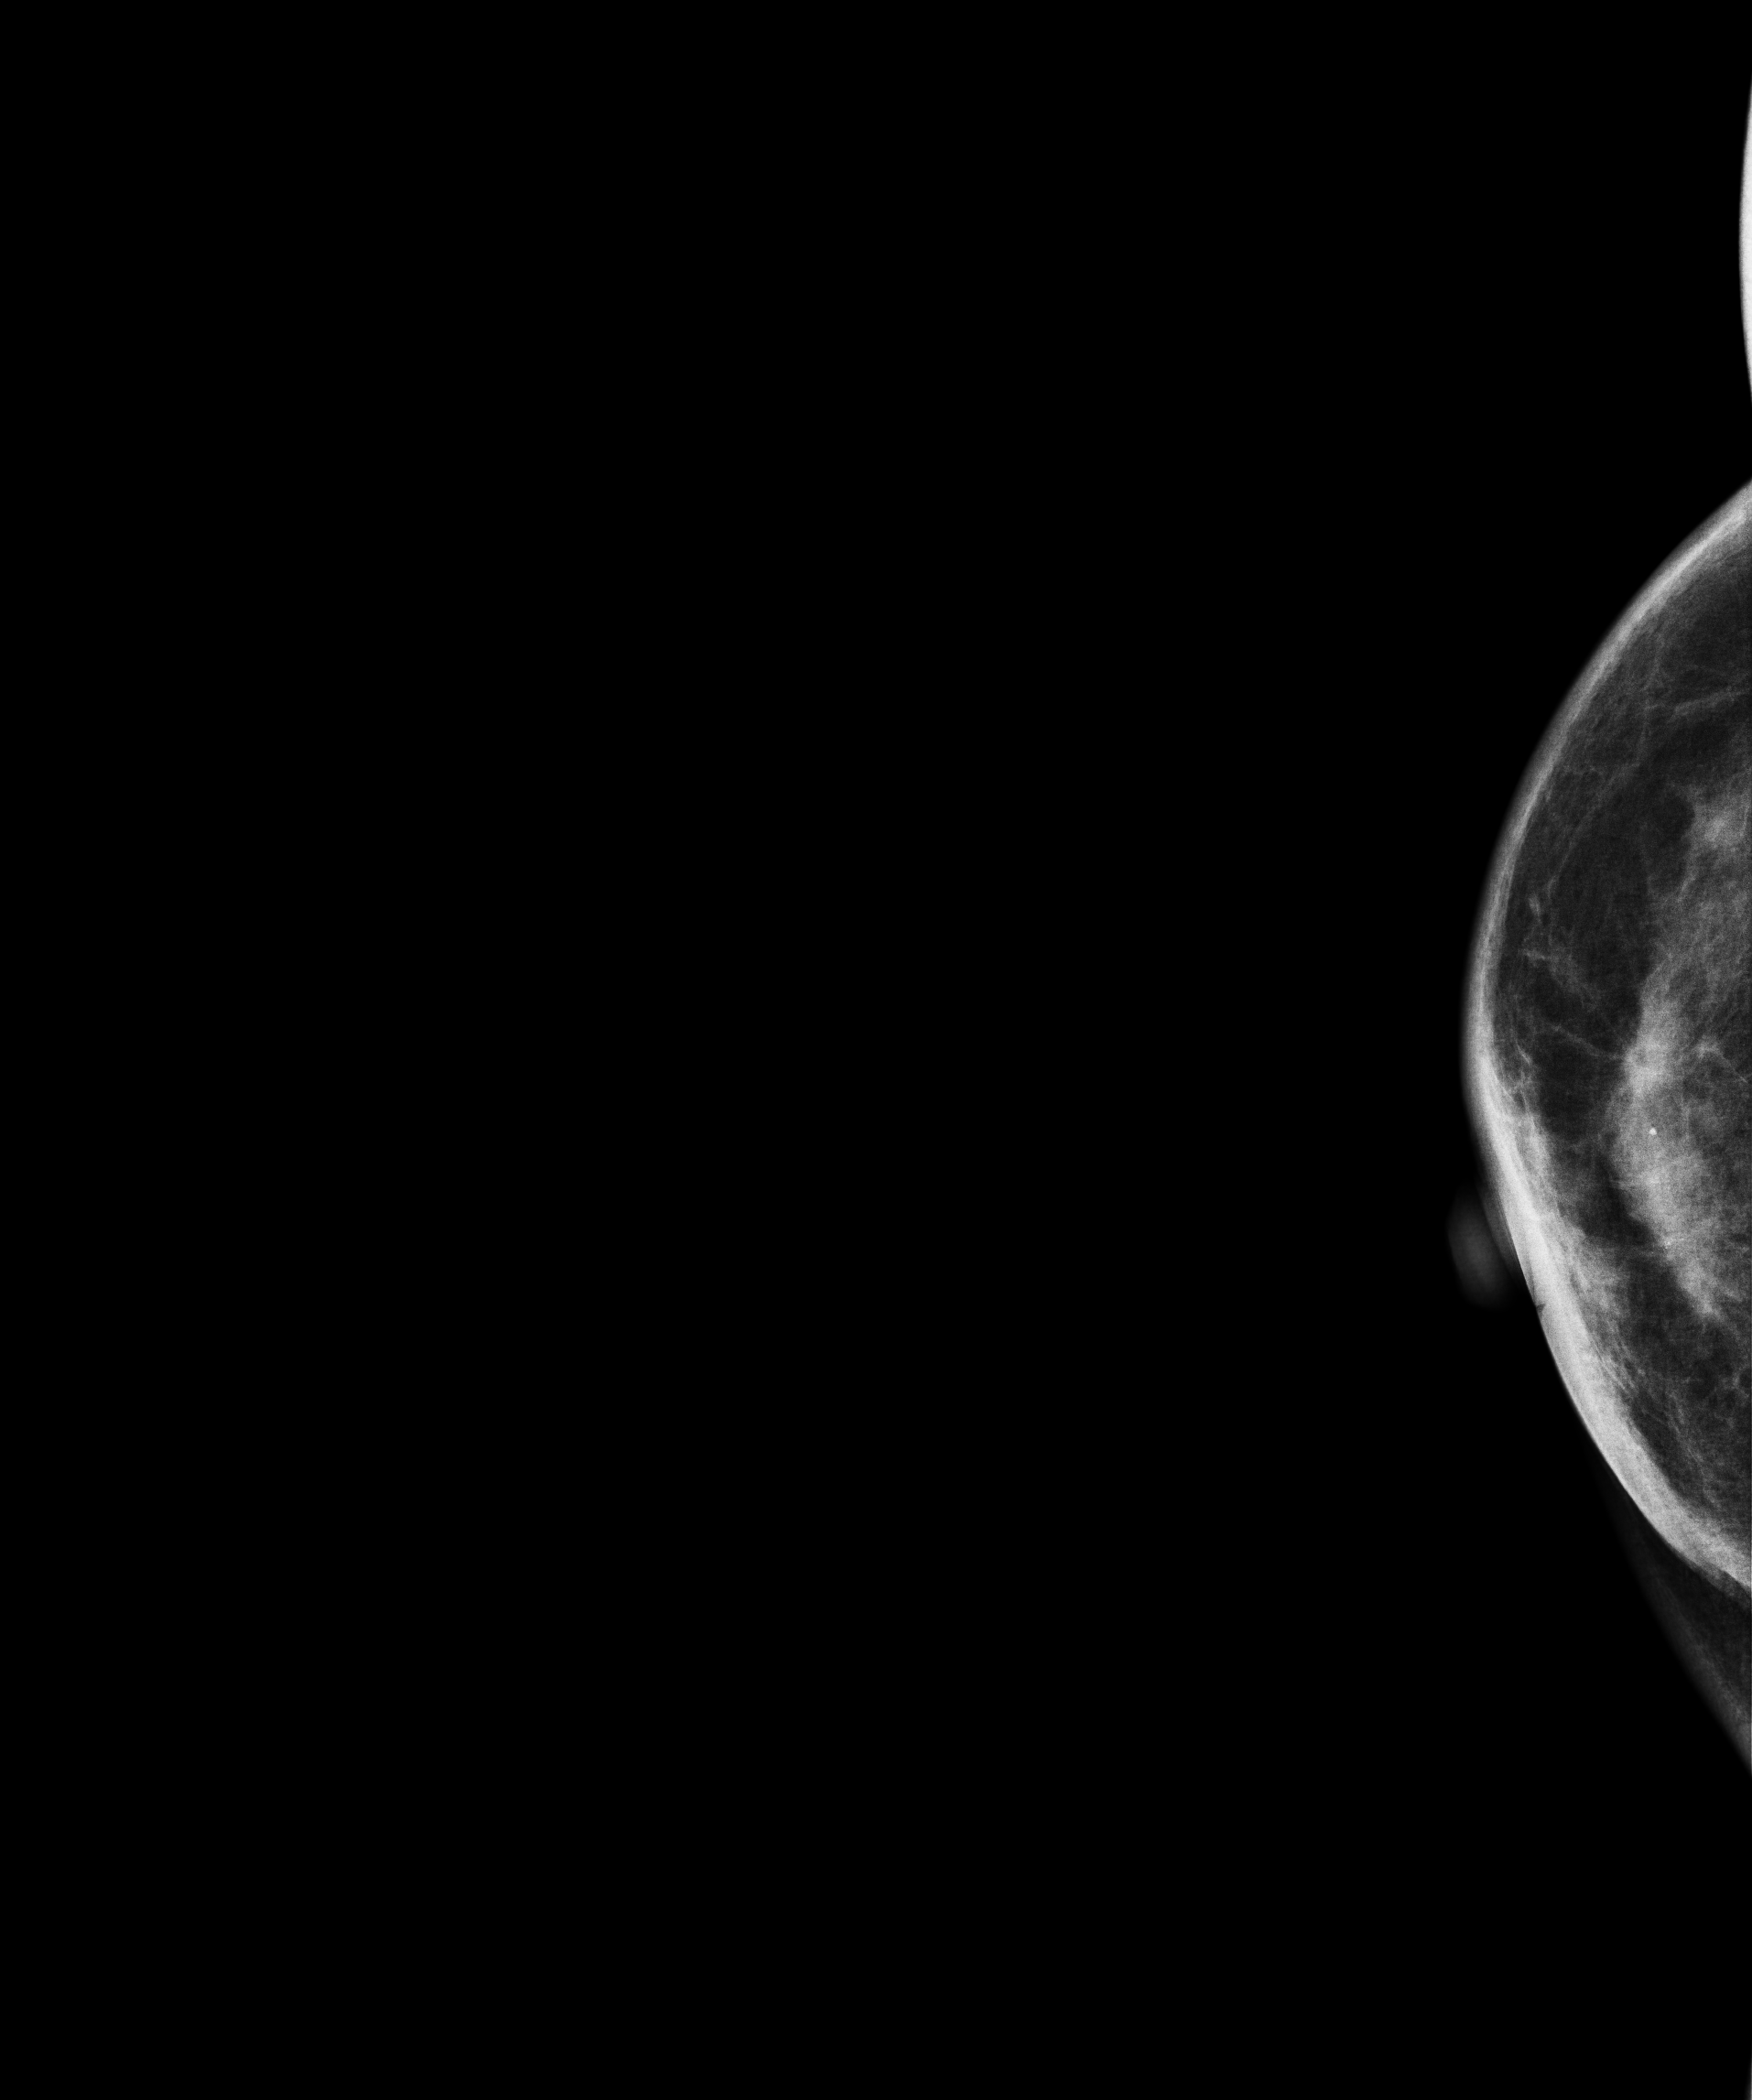
Digital mammography. Right breast, CC projection. 51 y/o patient.
This breast has a mass and calcifications, biopsy-proven malignant. Molecular subtype: luminal A.